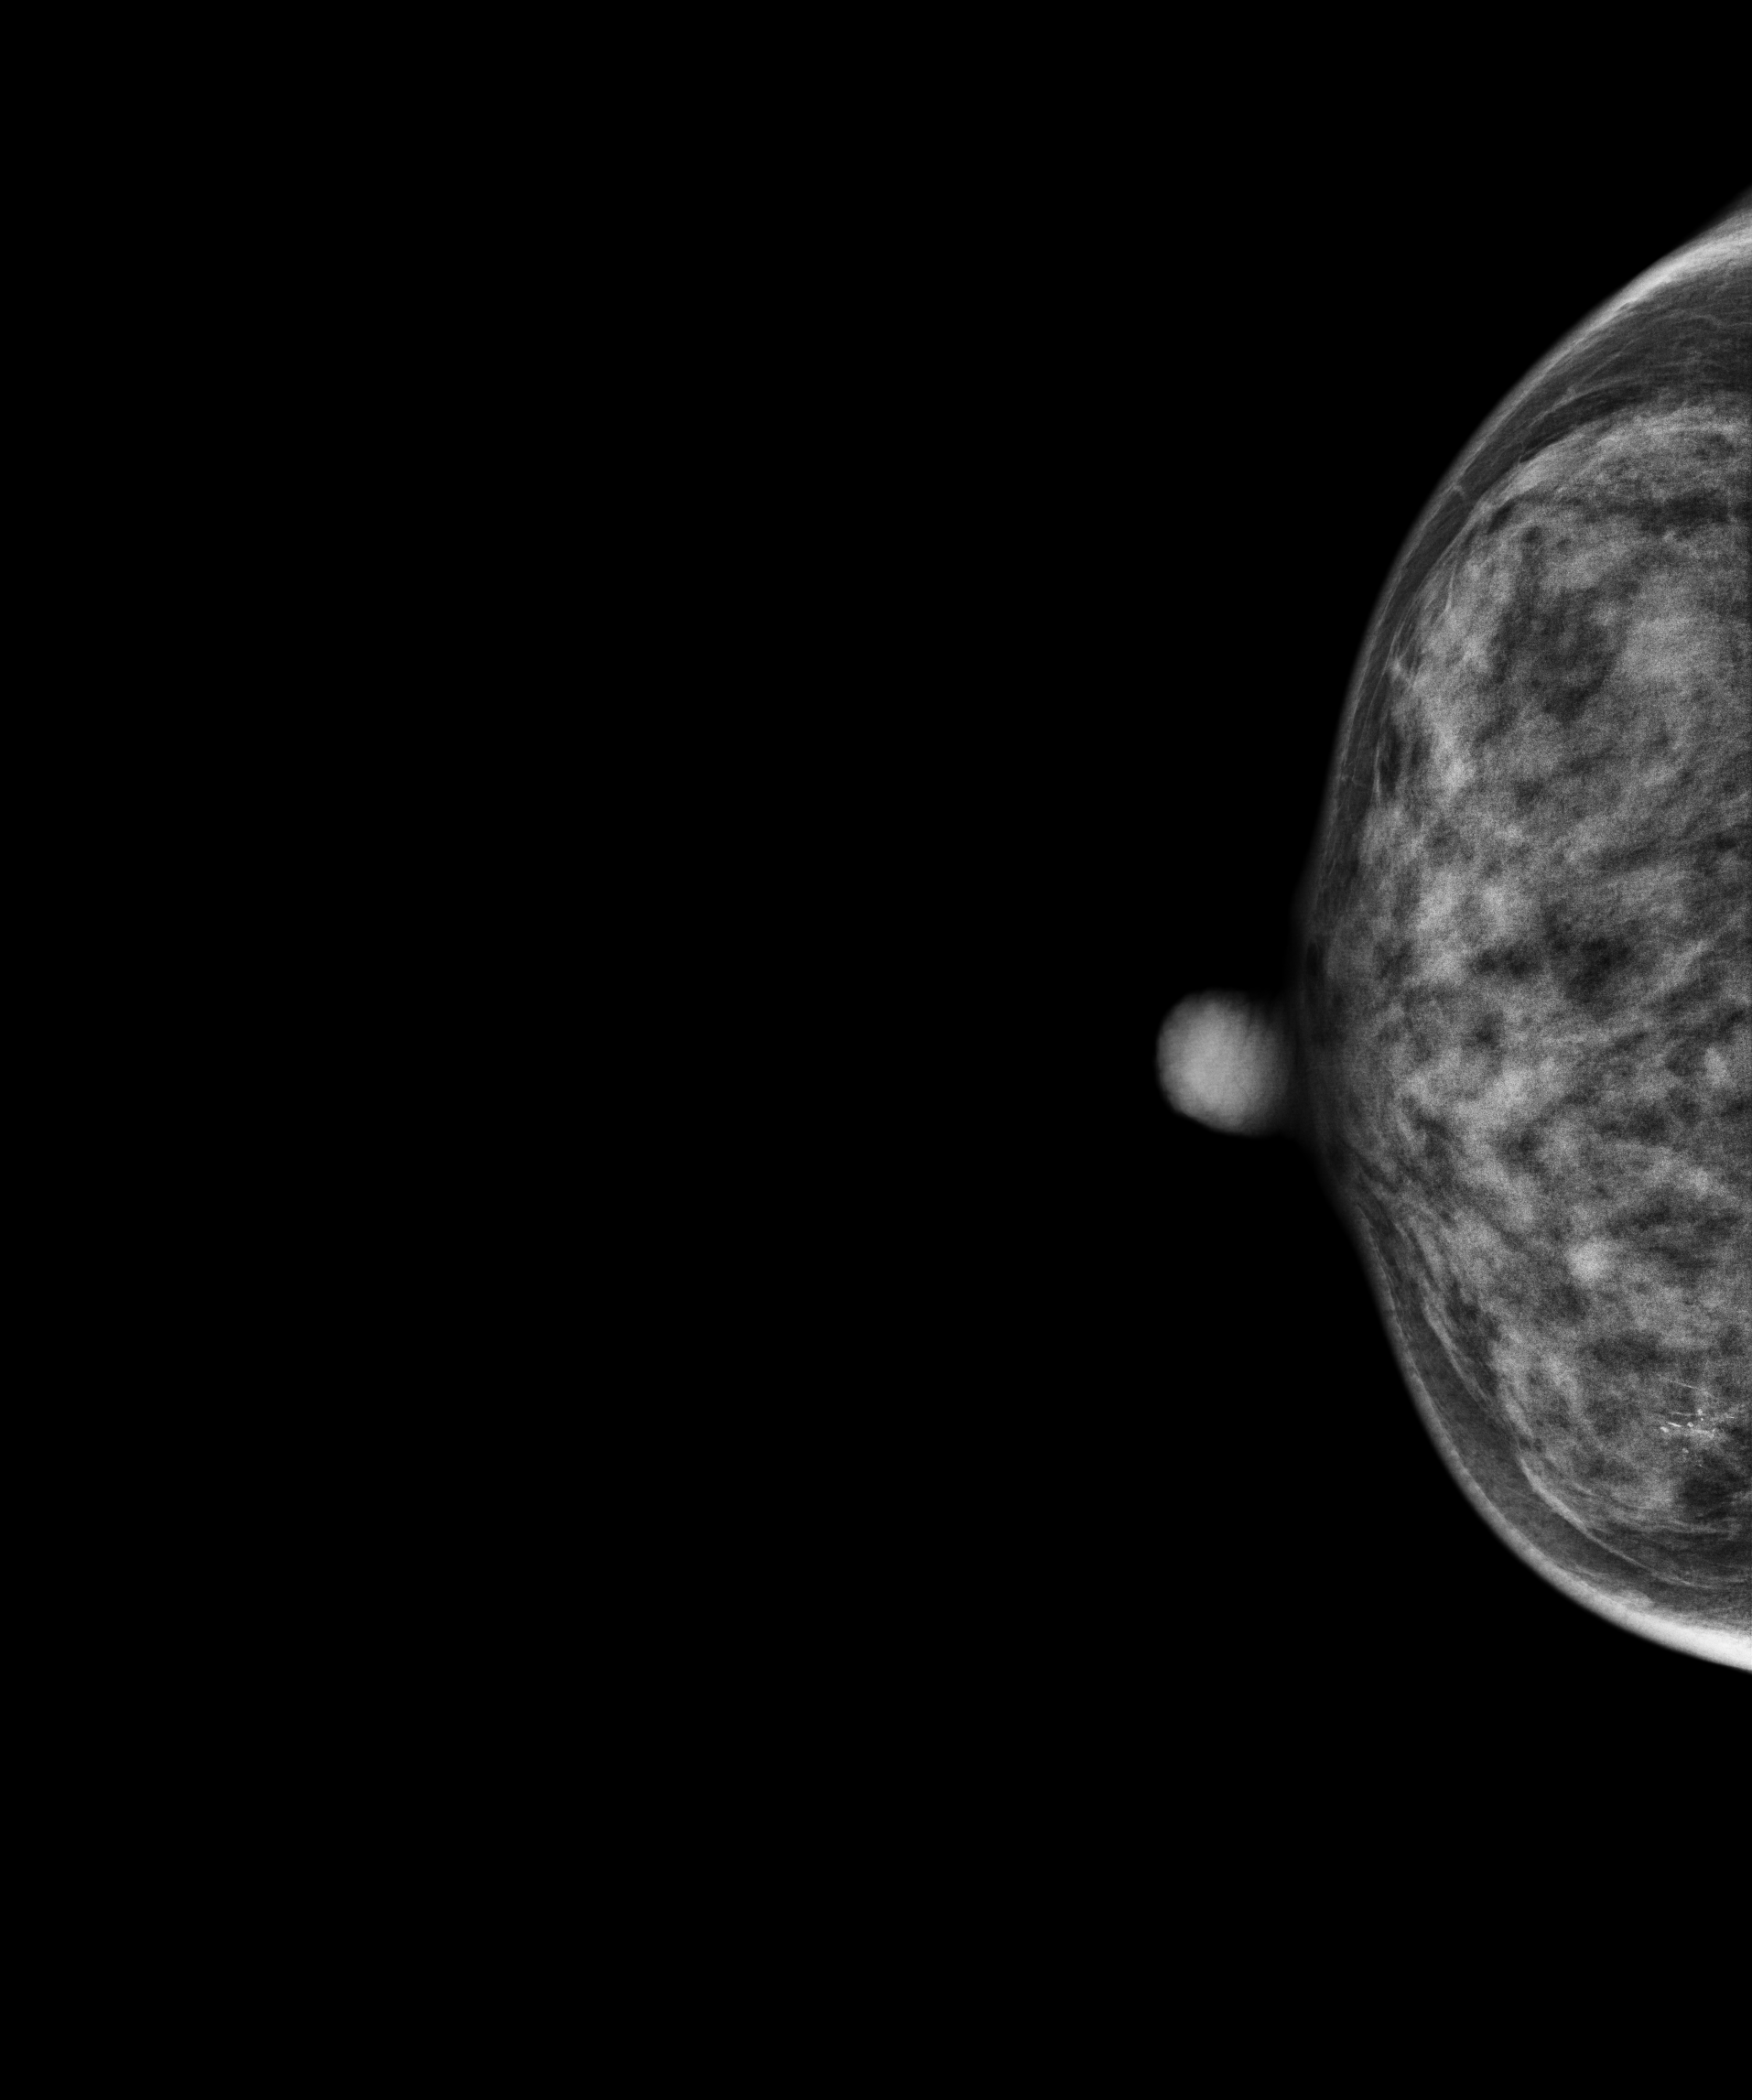
Mammogram — right cranio-caudal. 49 y/o patient.
This breast has calcifications, biopsy-confirmed malignant.